Mammogram, right breast, medio-lateral oblique view. 61-year-old patient.
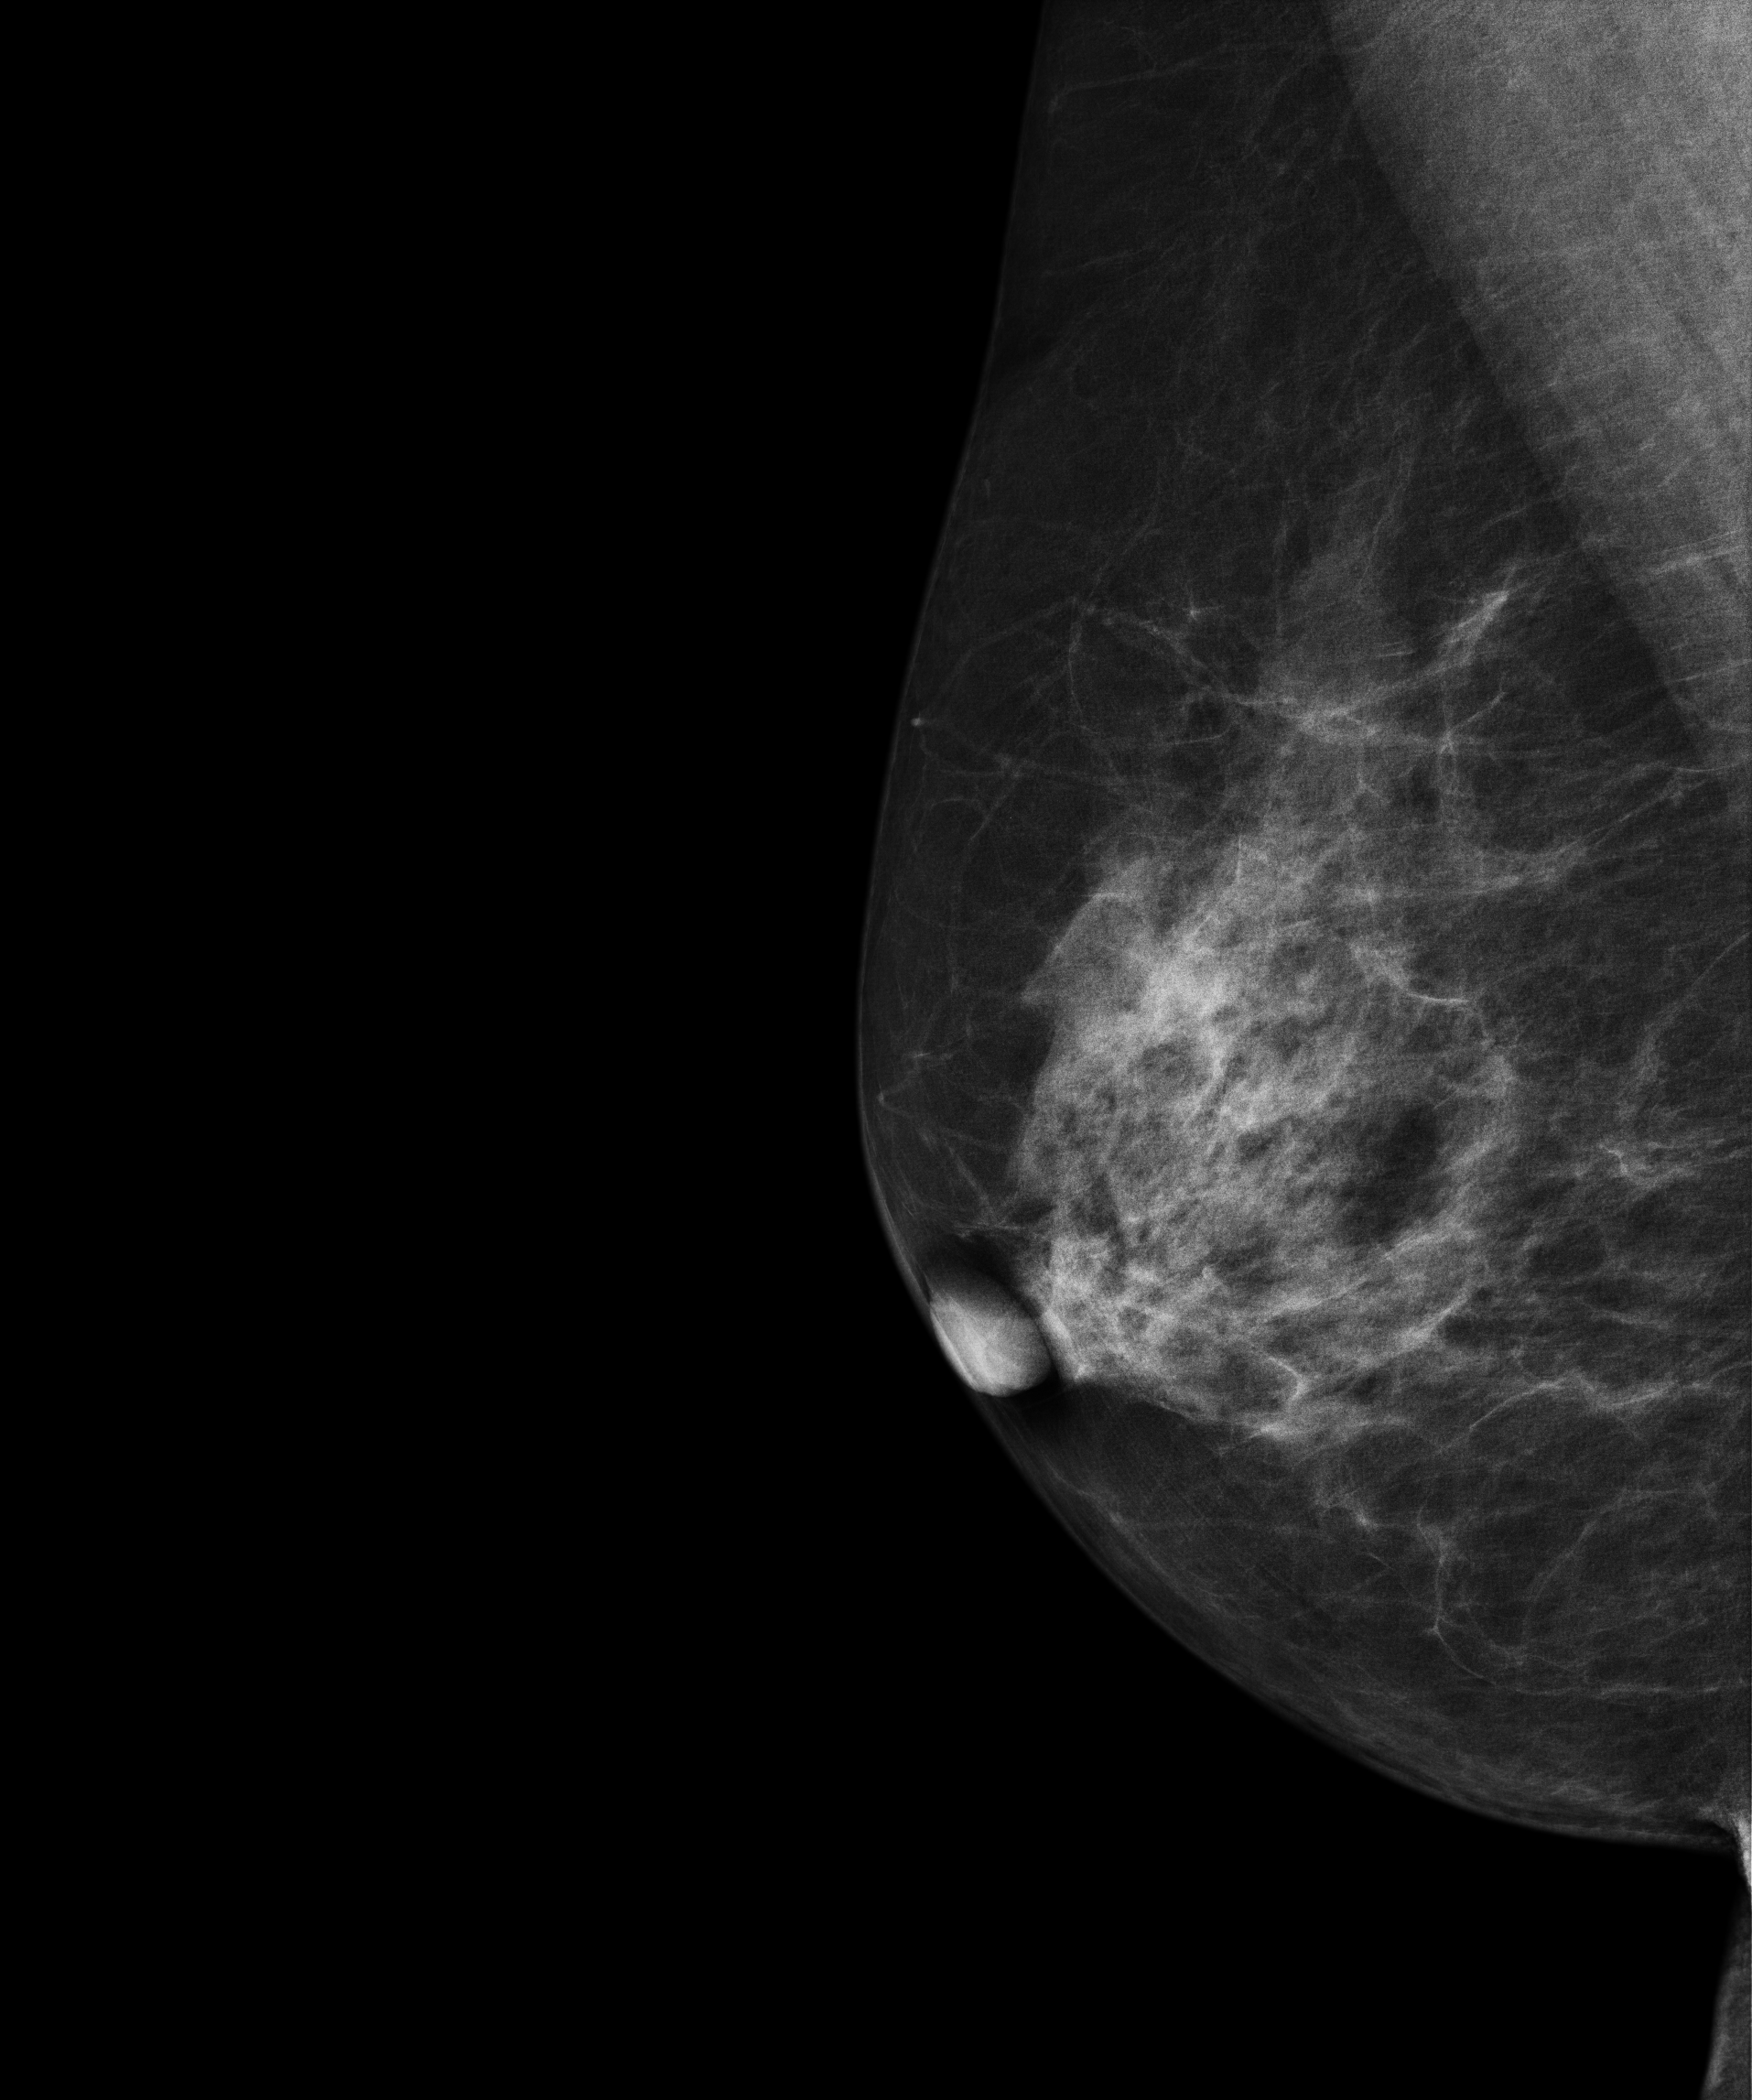
Contralateral breast — no documented abnormality on this side.